Mammogram — right MLO. 50-year-old patient.
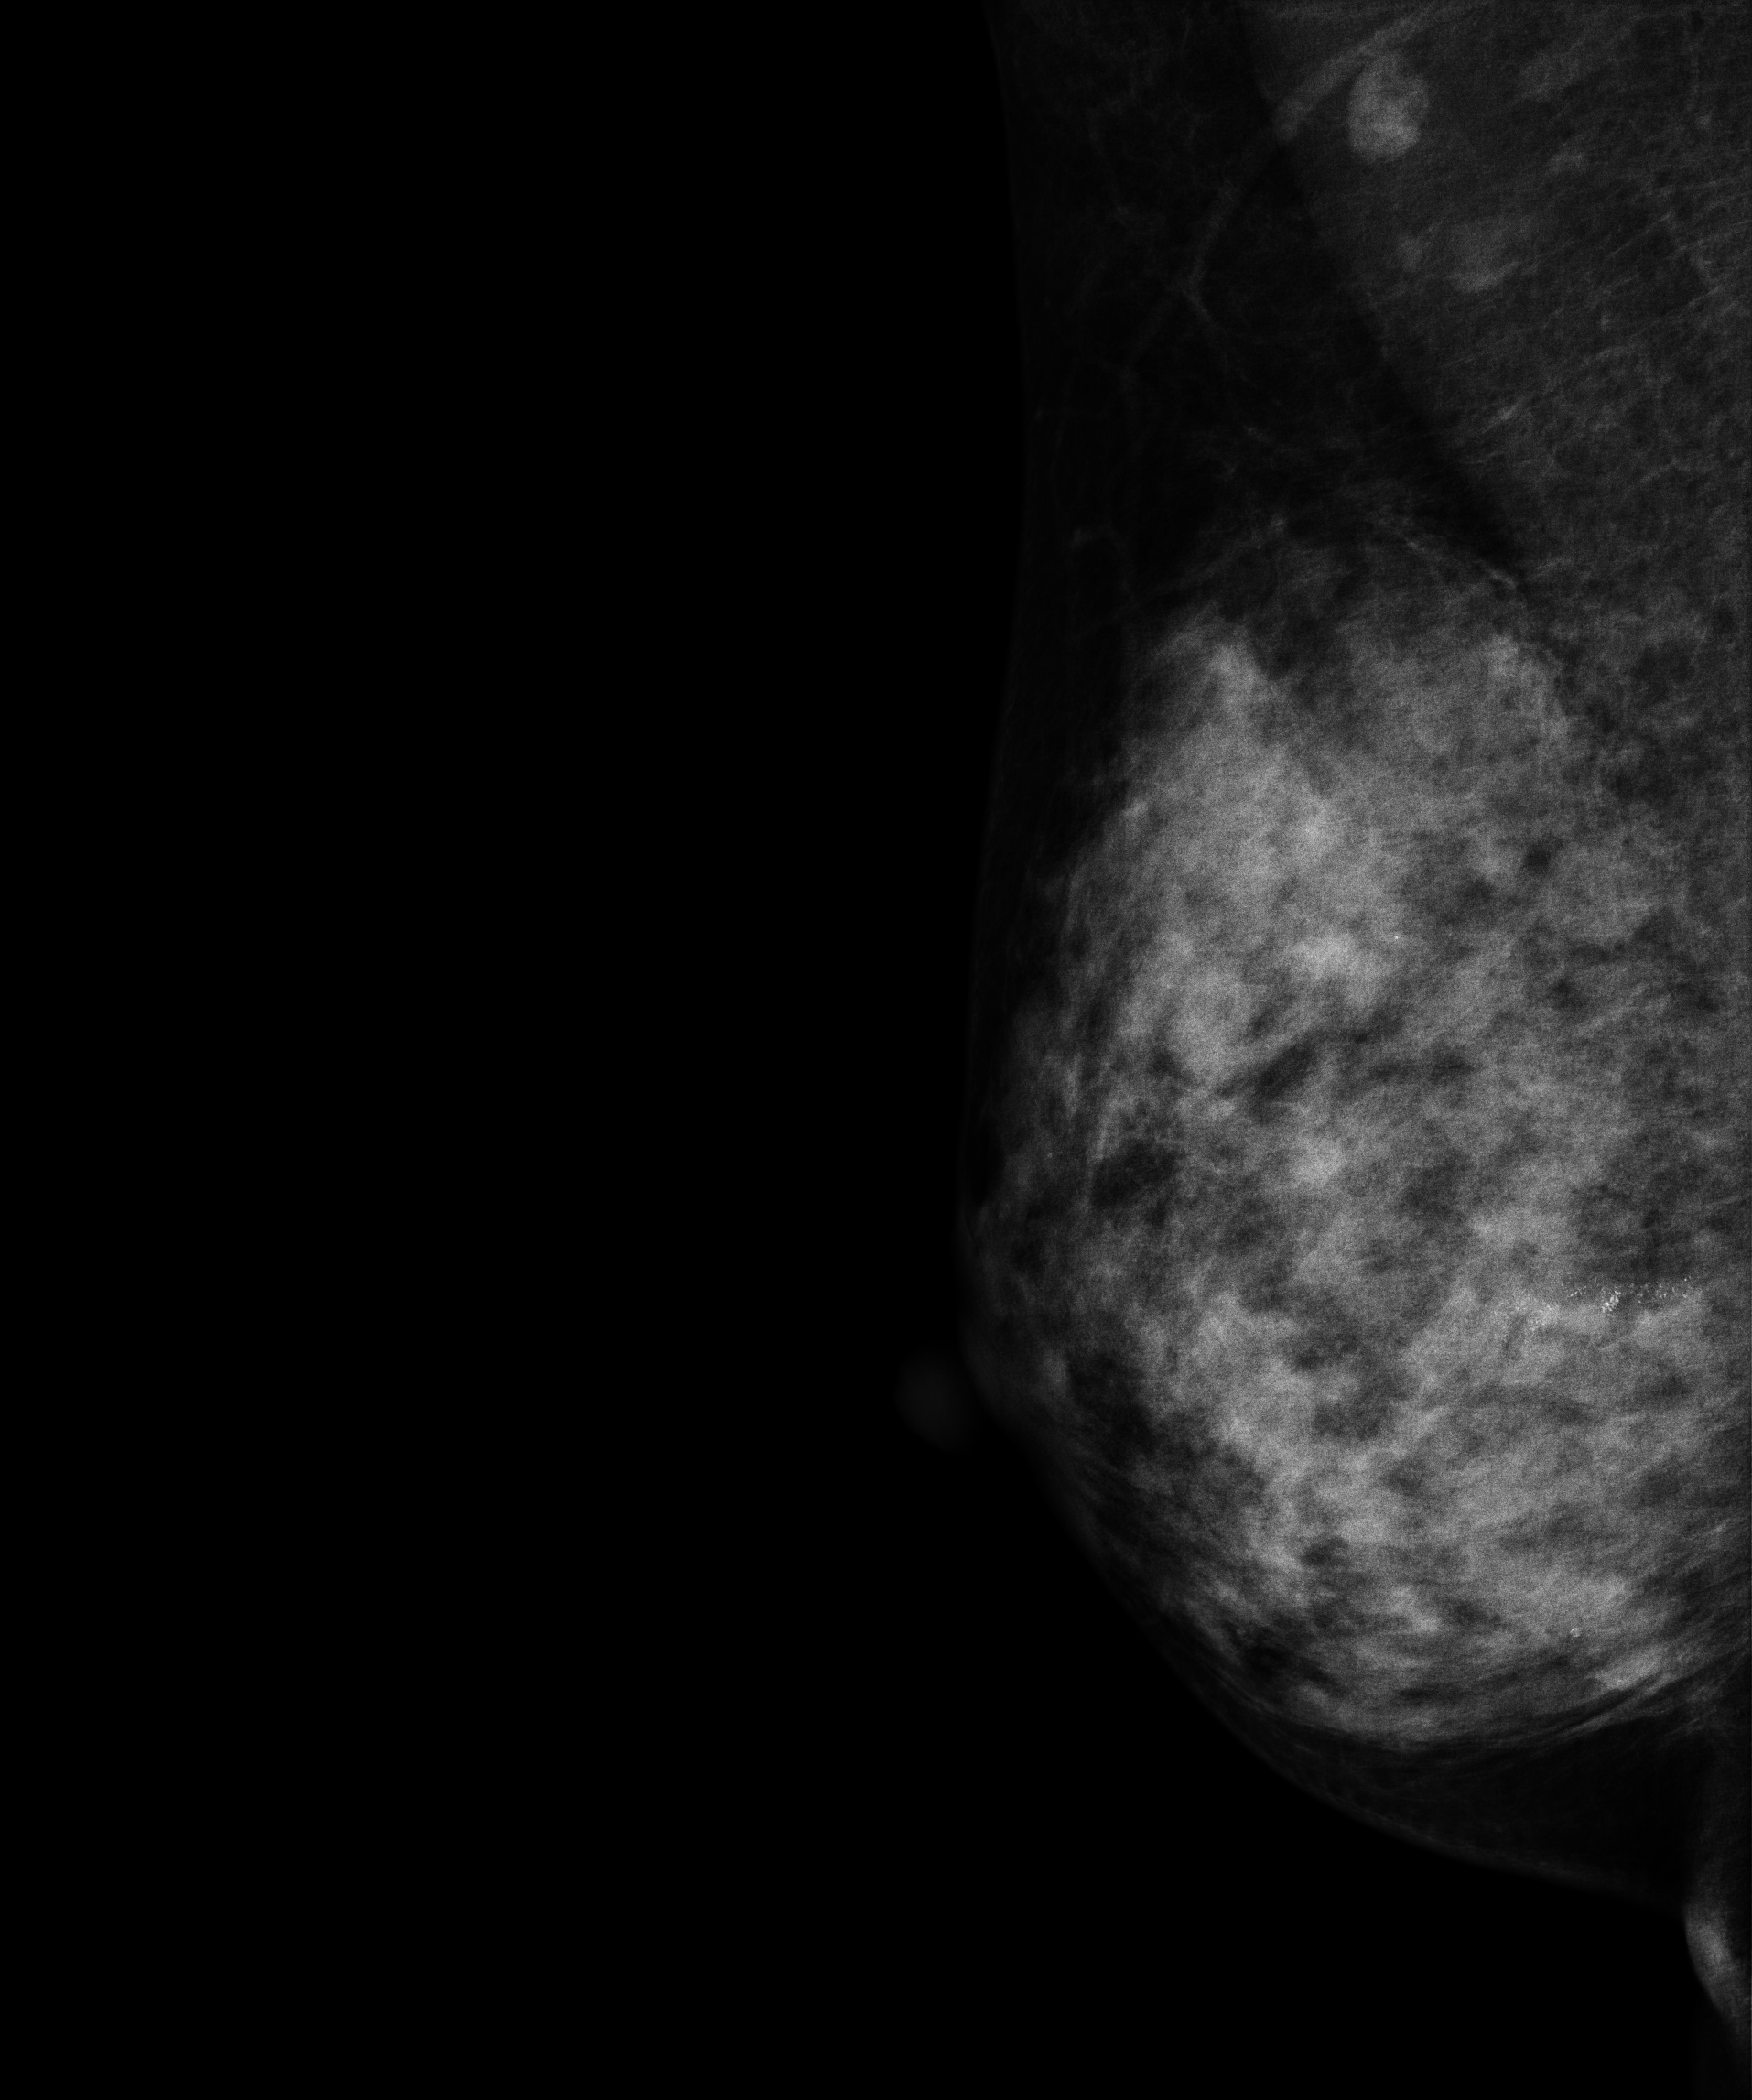
This breast has calcifications, pathology-confirmed malignant.